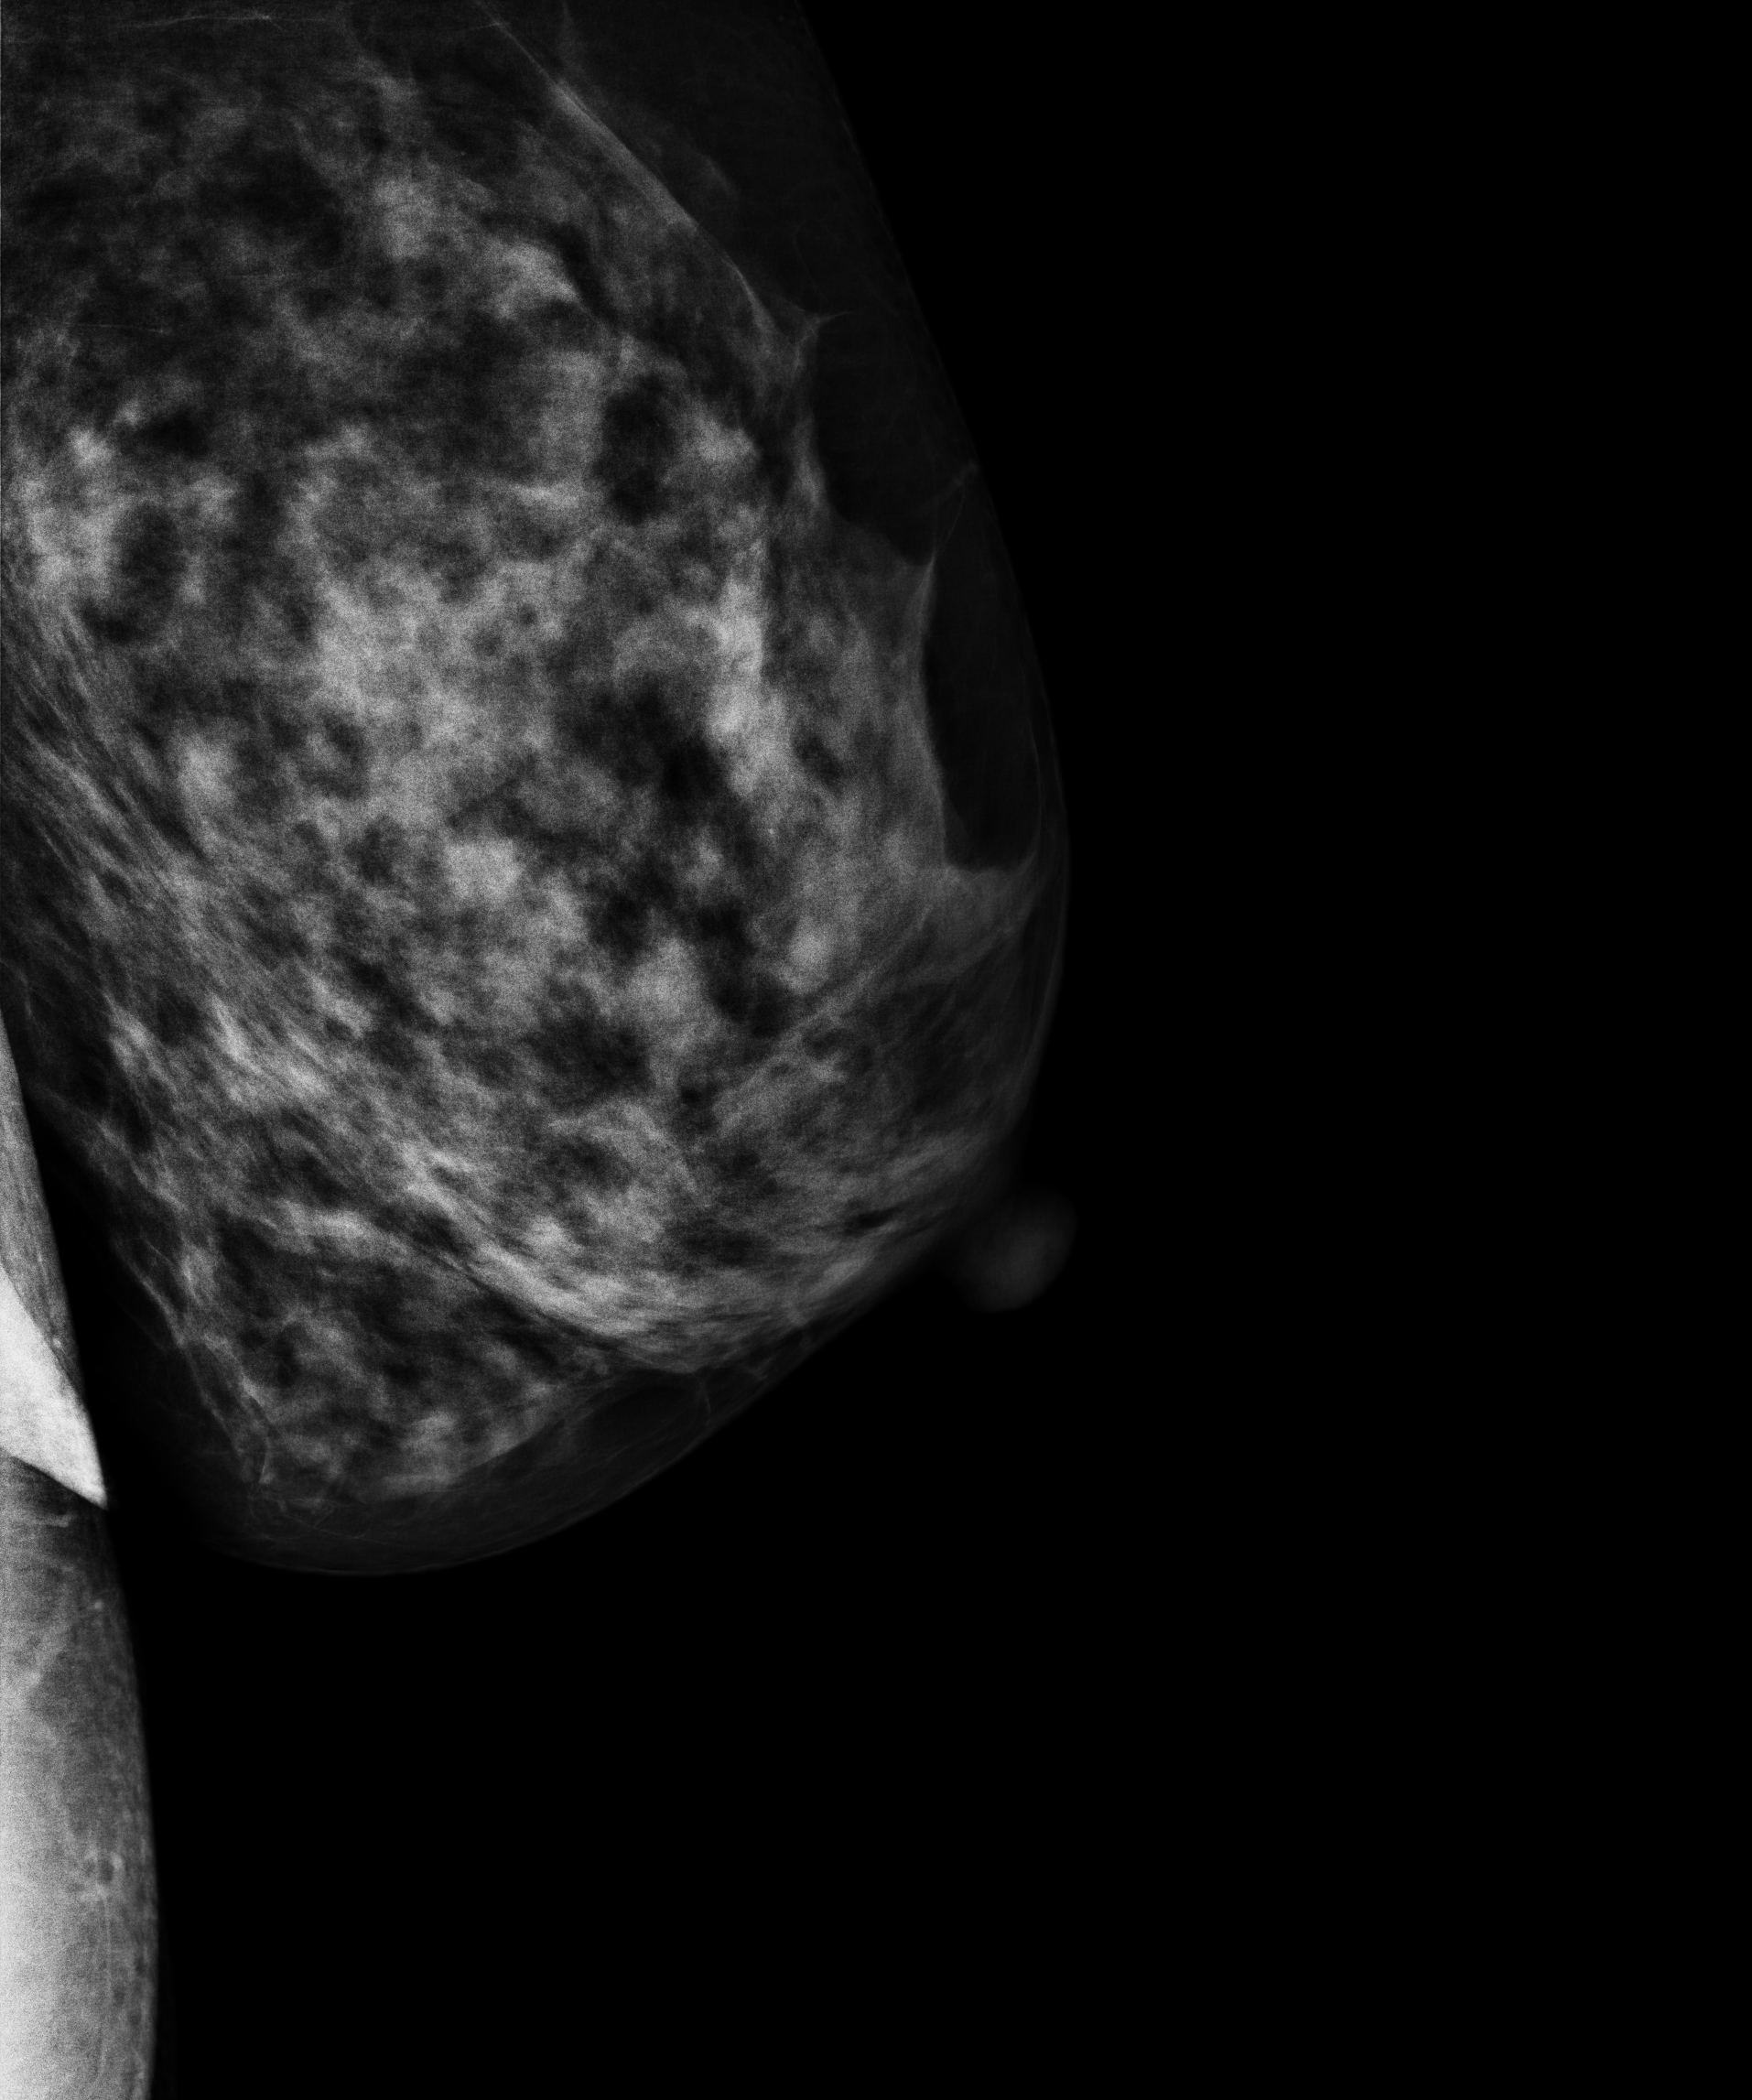
Left-breast mammogram, cranio-caudal. 68-year-old patient.
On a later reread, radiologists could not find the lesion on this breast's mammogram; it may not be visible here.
This breast has a mass, histologically confirmed malignant.